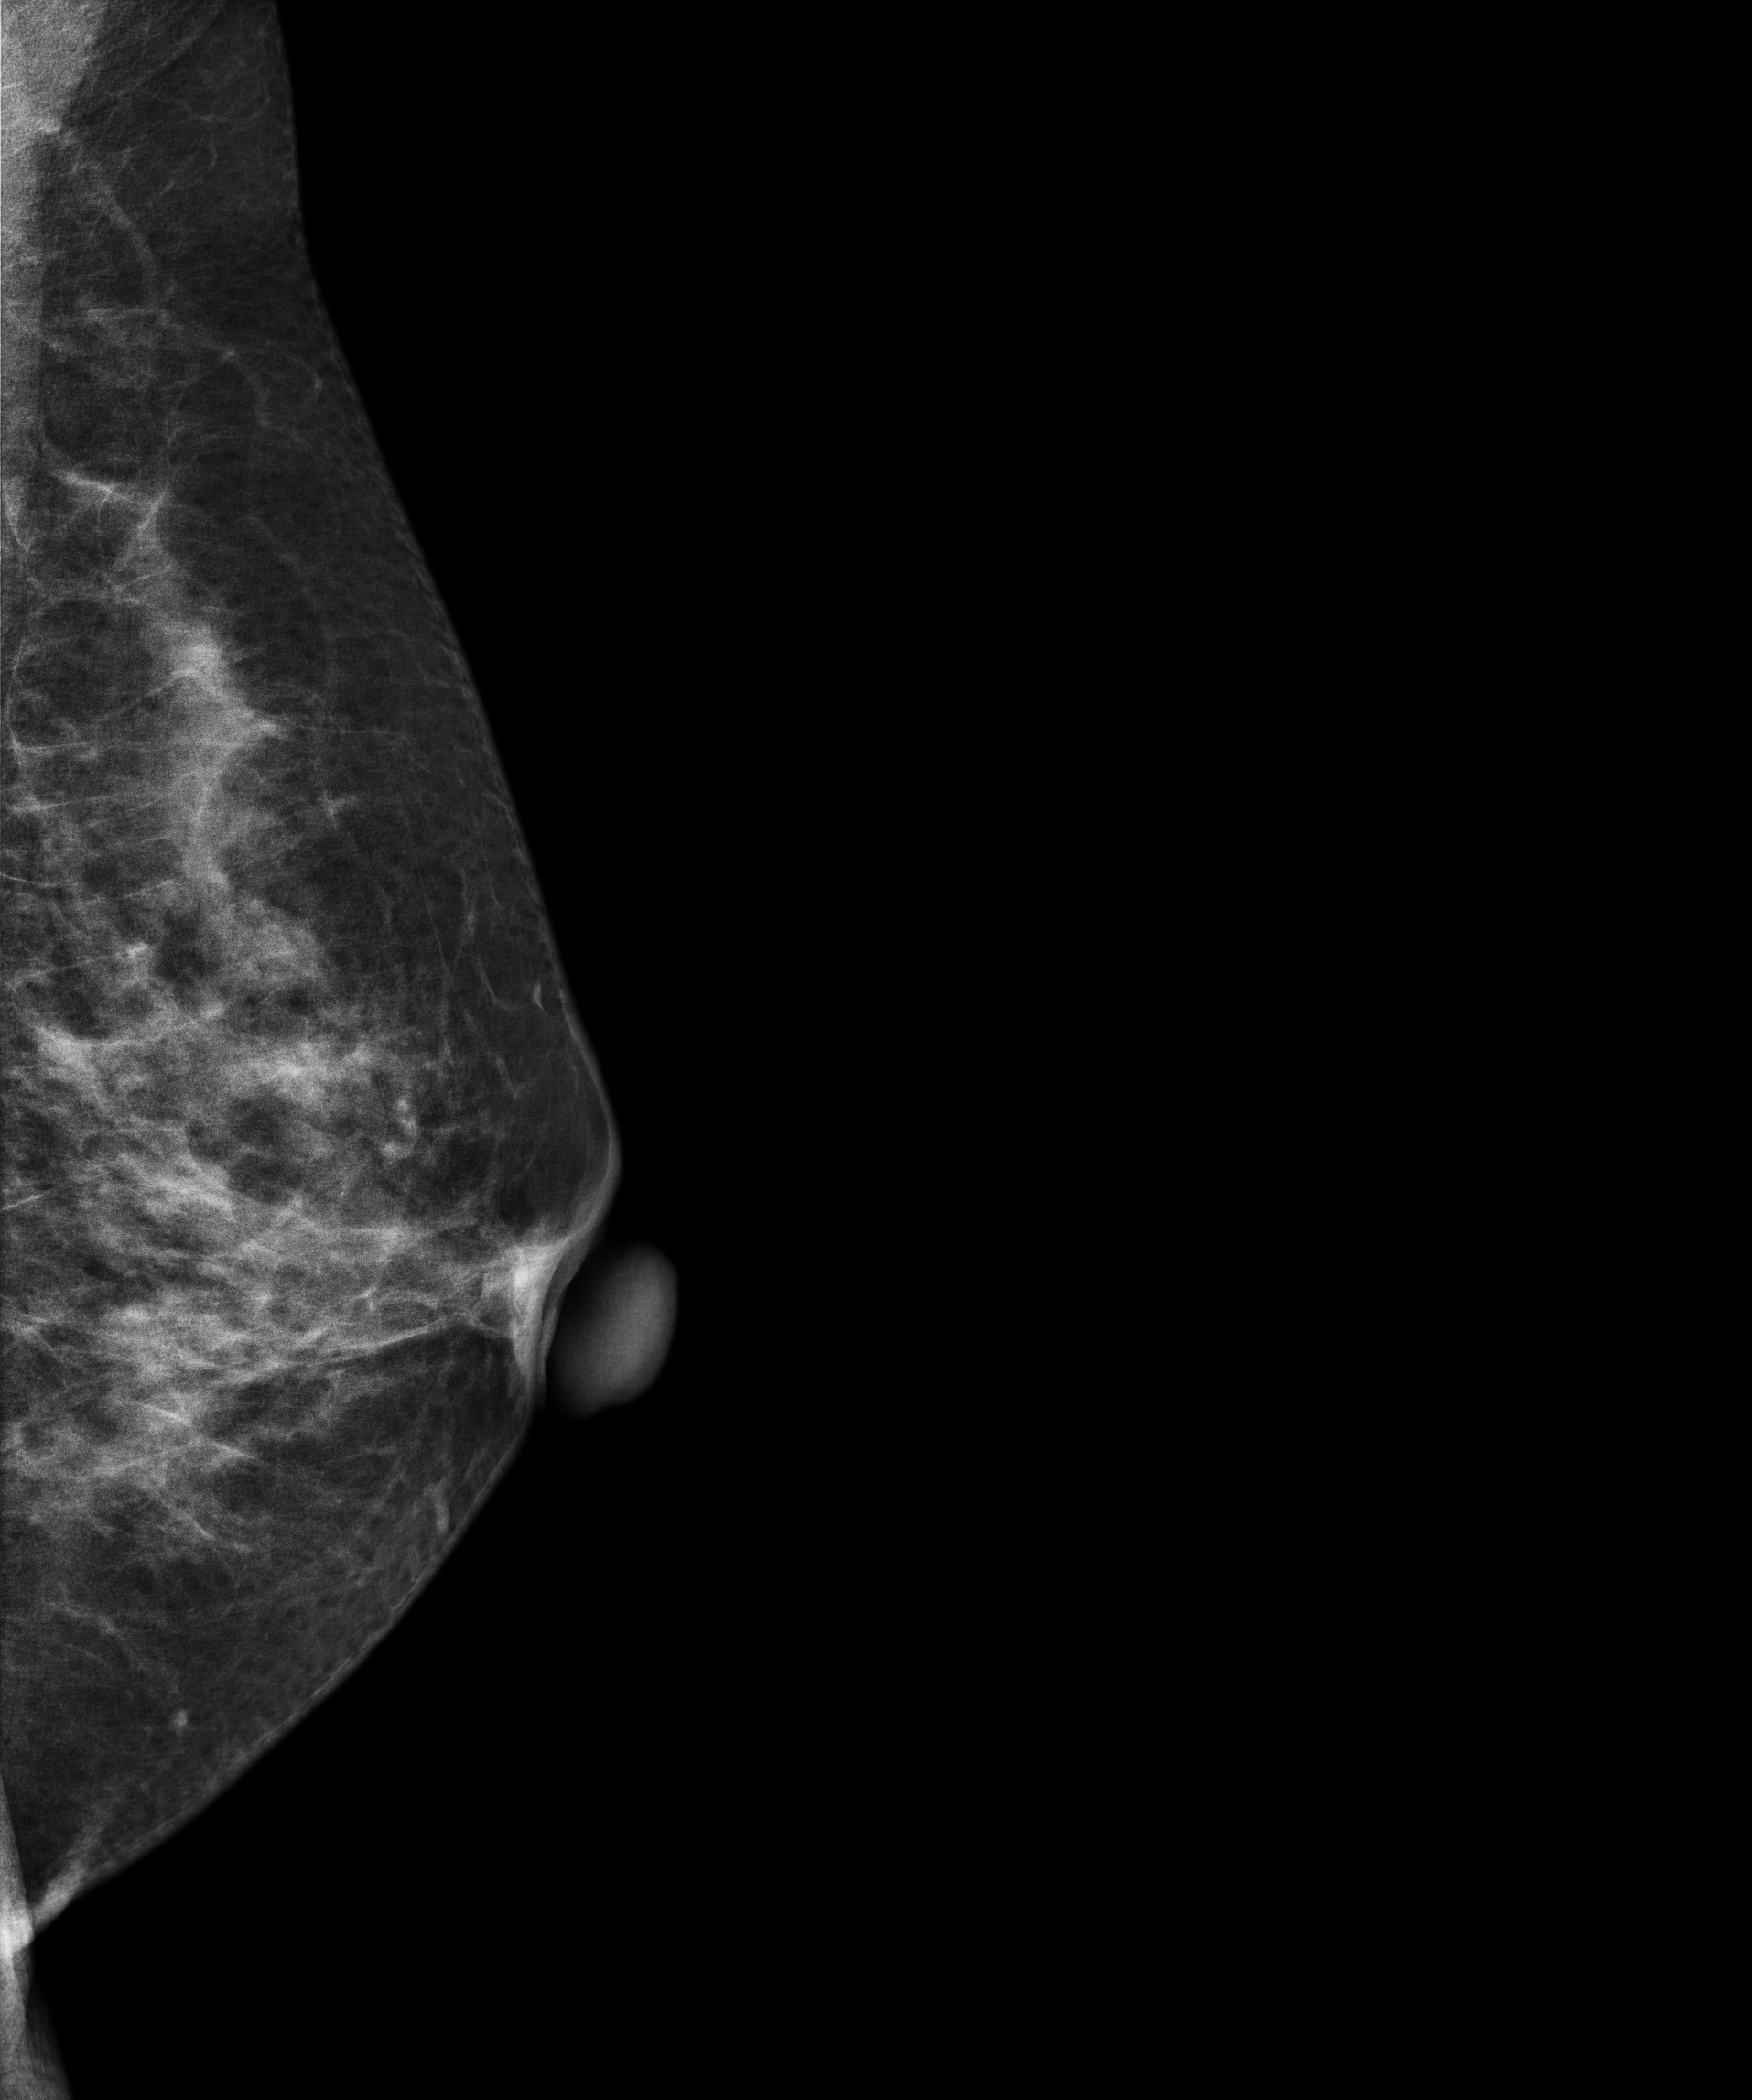
Mammogram — left MLO. 44 y/o patient.
Contralateral breast — no documented abnormality on this side.